Mammogram, right breast, CC view. 43-year-old patient.
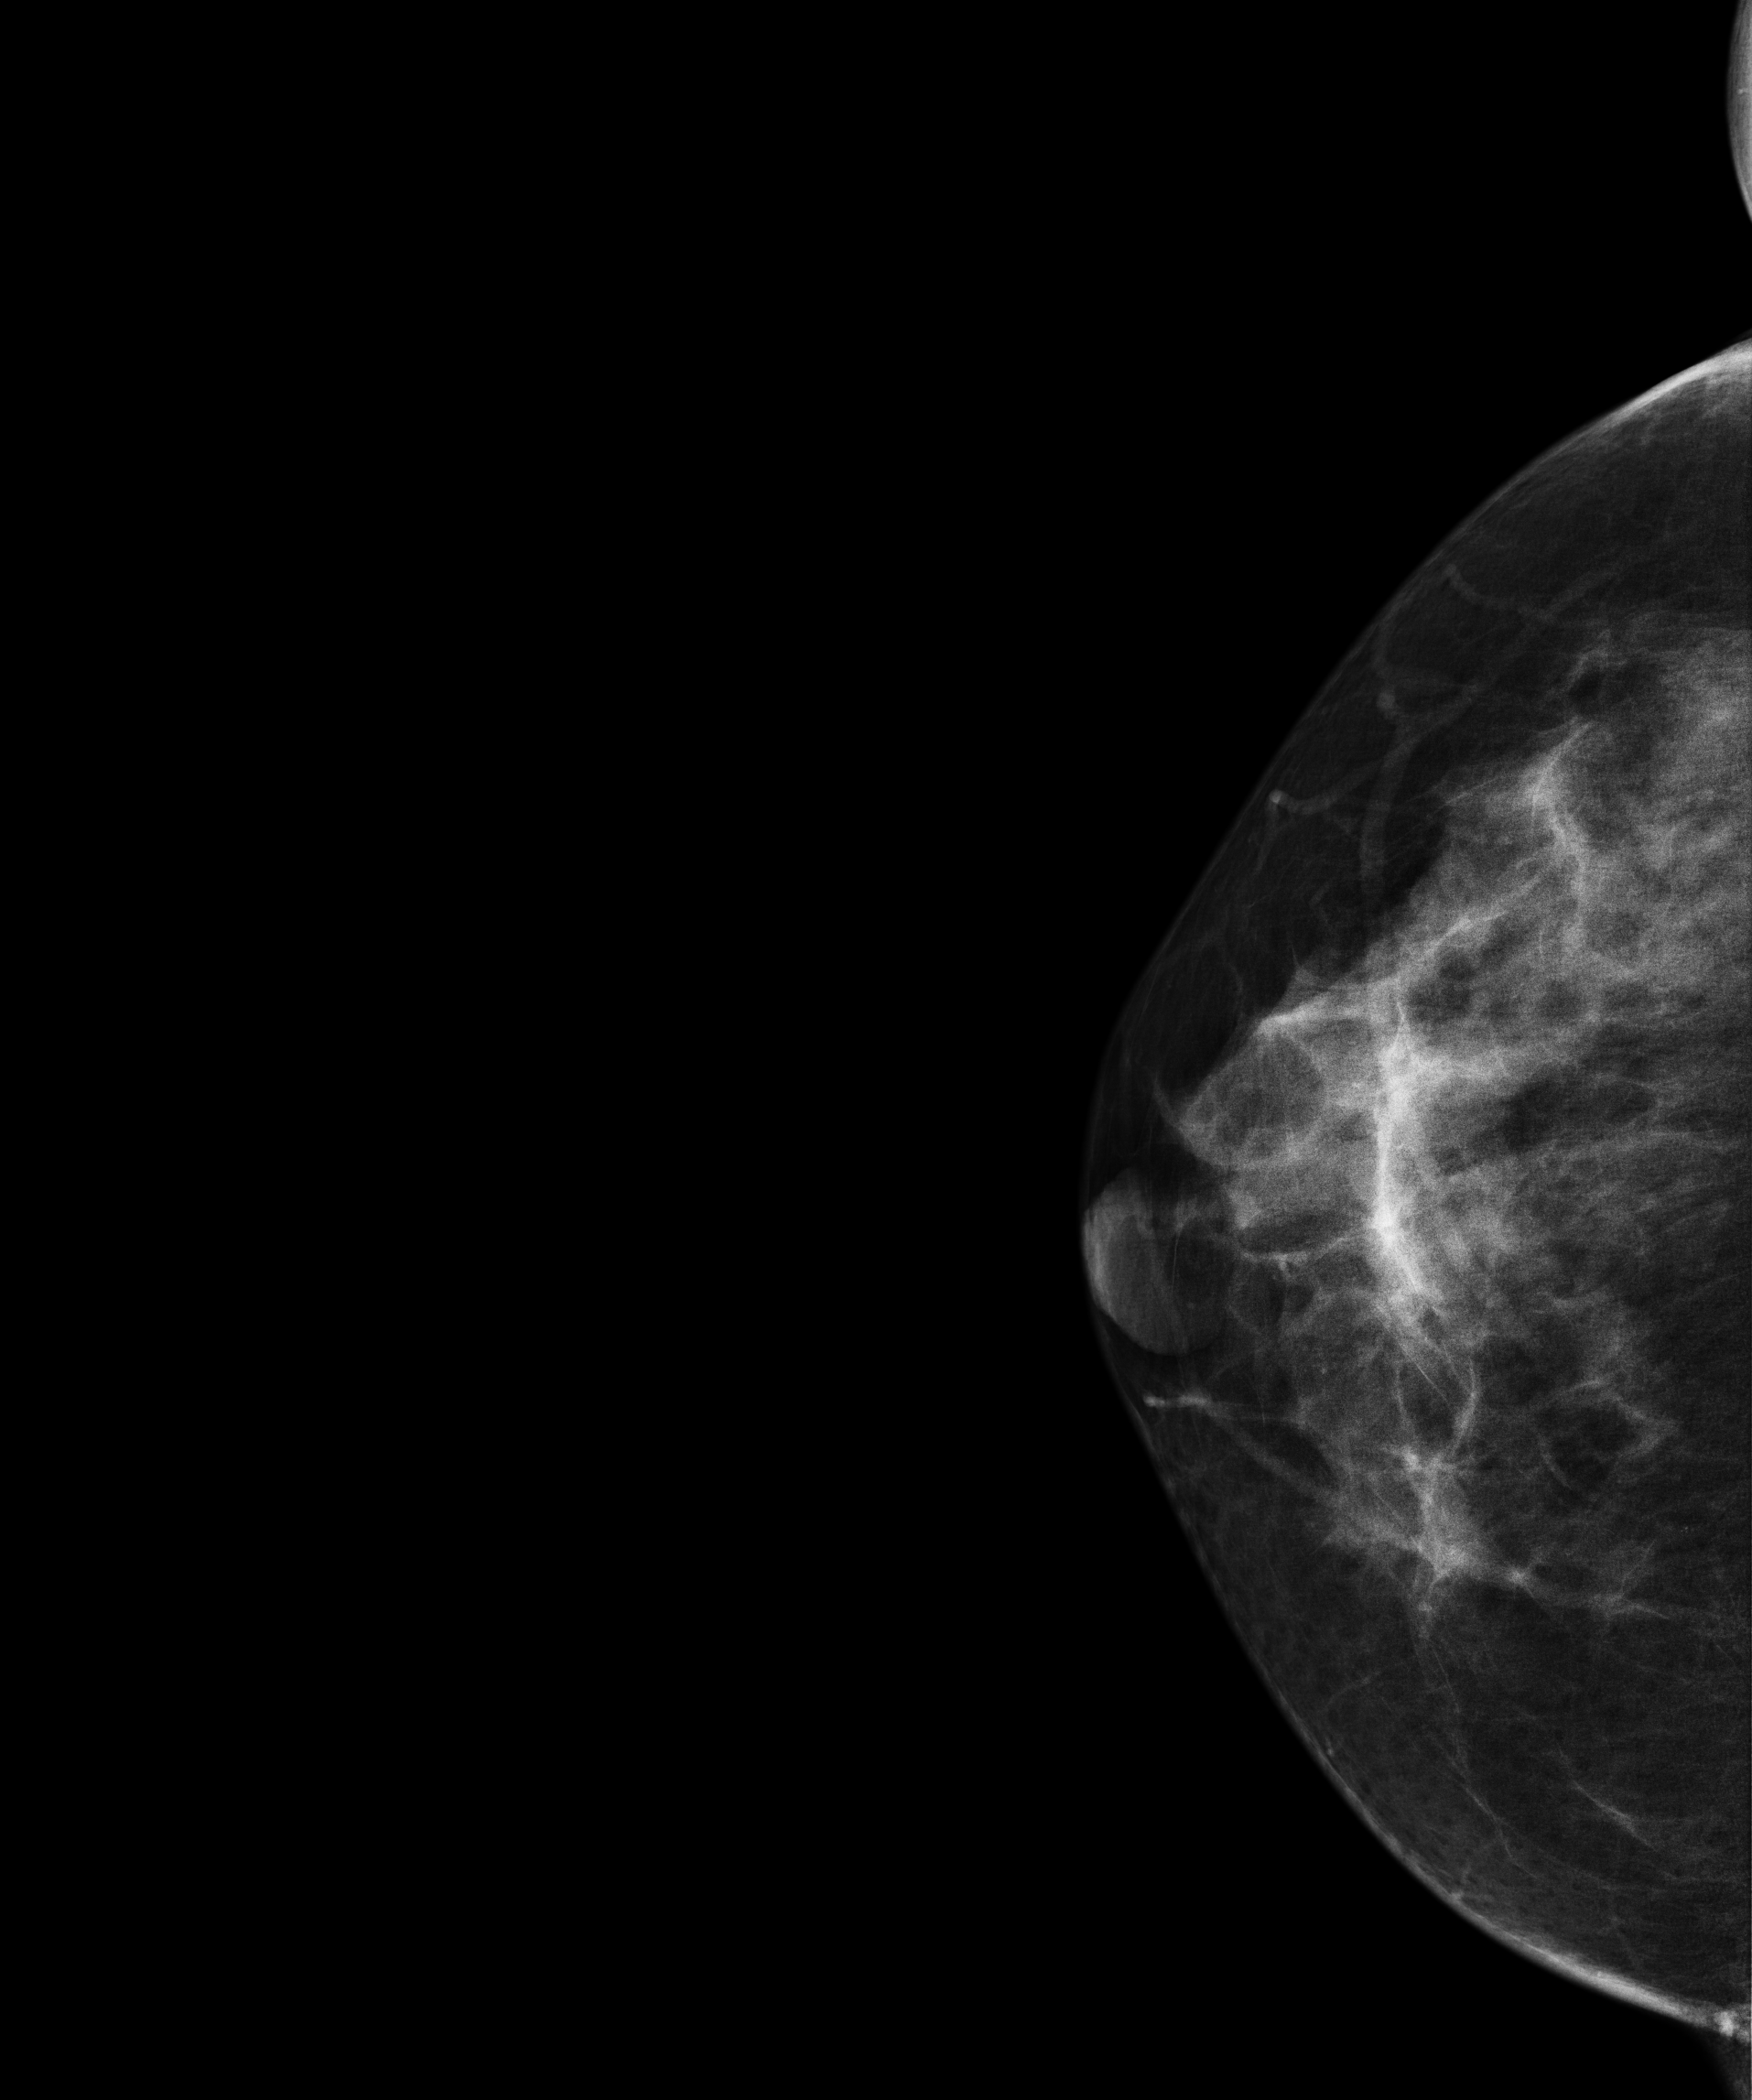
Contralateral breast — no documented abnormality on this side.